Digital mammography. Left breast, MLO projection. Patient age 42.
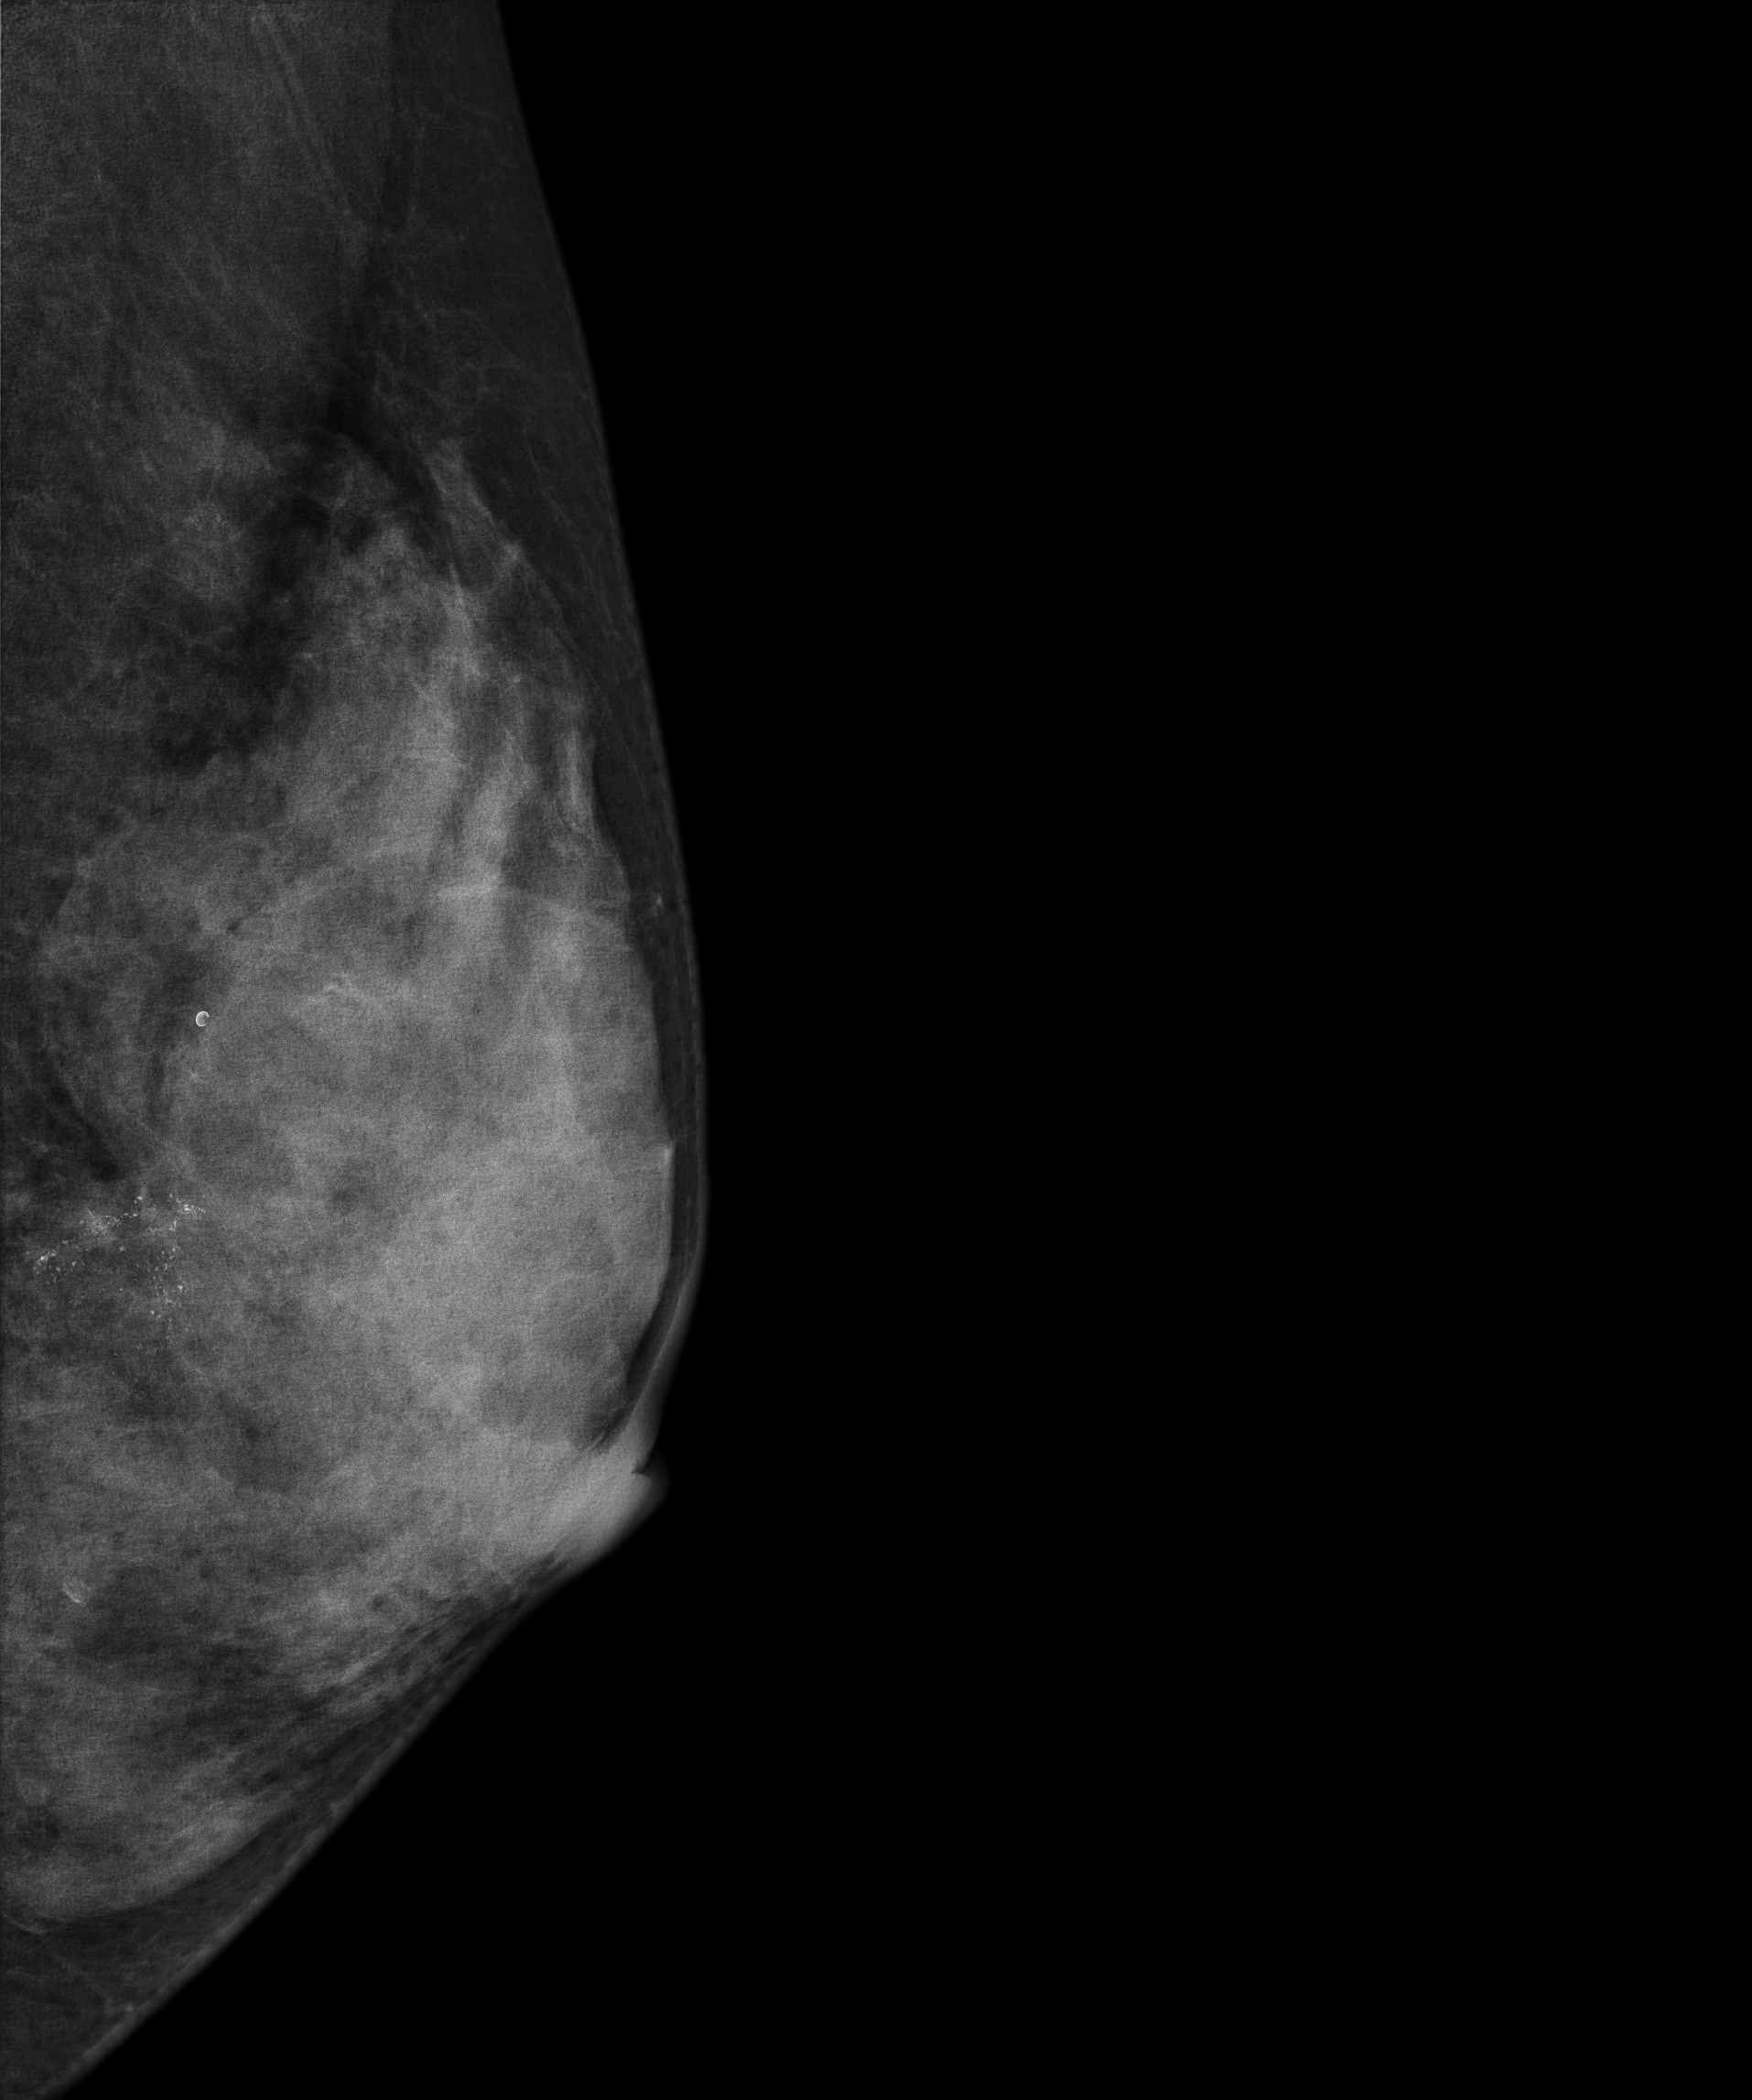
This breast has a mass and calcifications, pathology-confirmed malignant. Molecular subtype: luminal B.